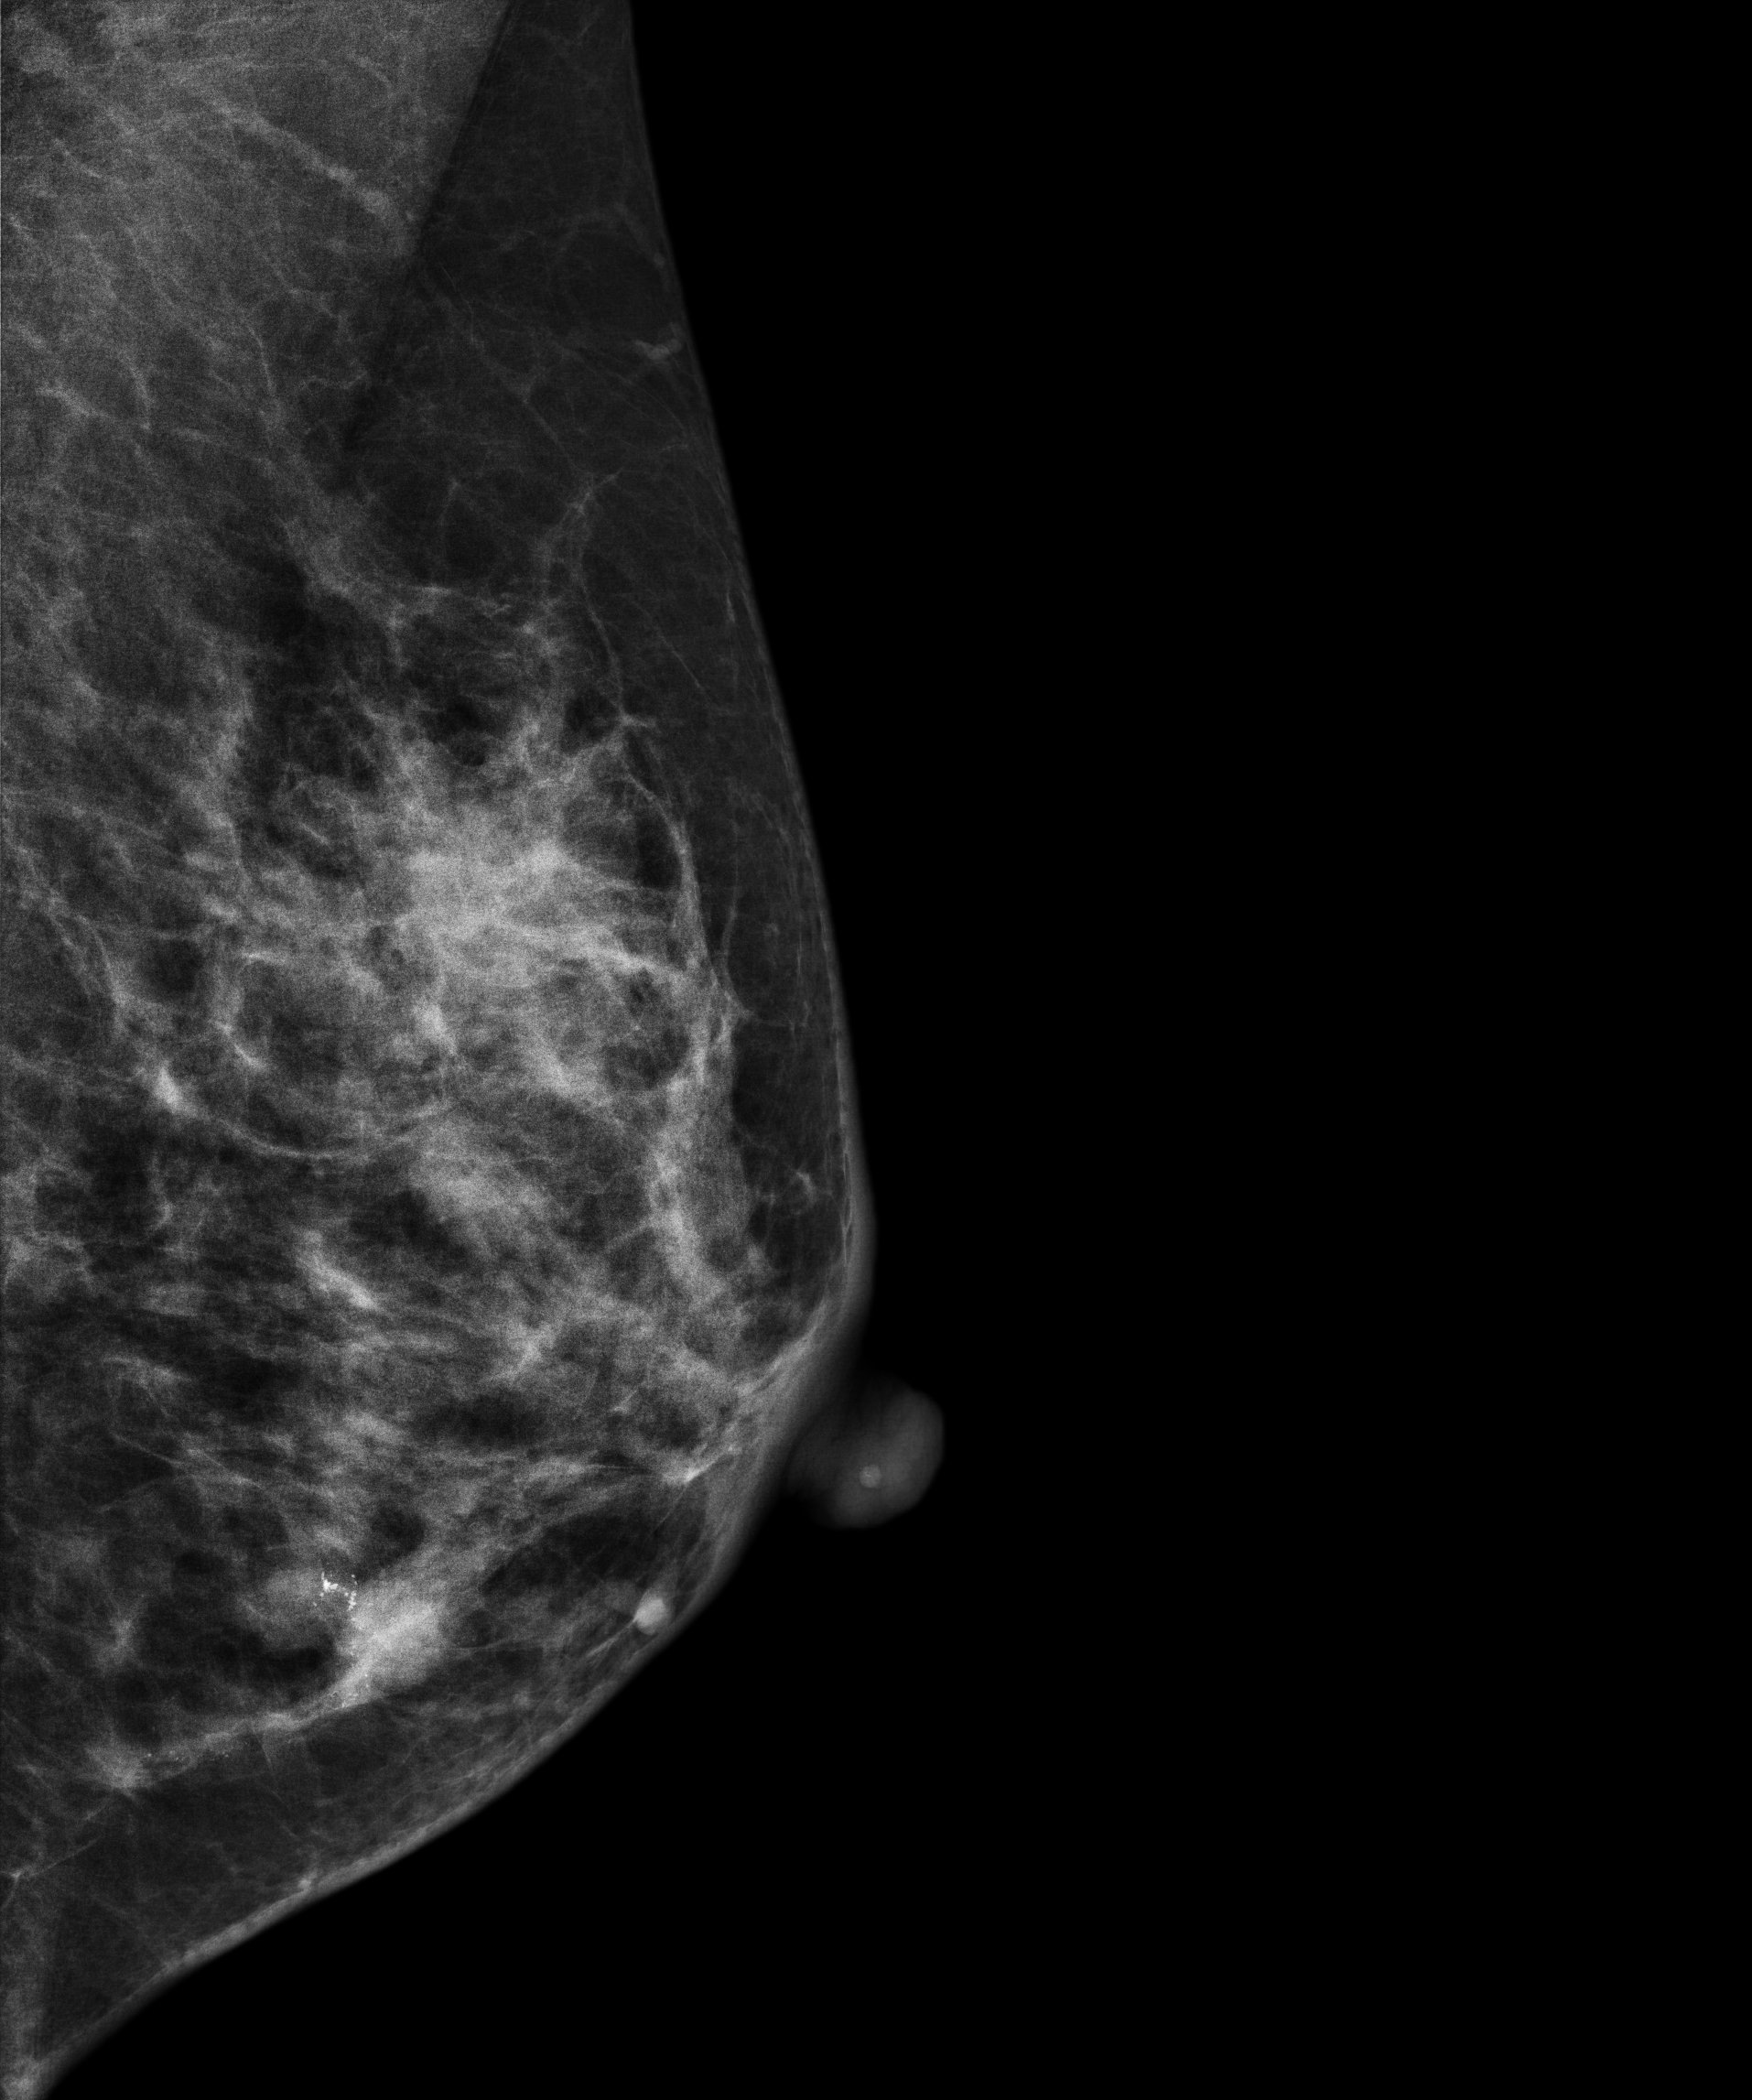
Mammogram, left breast, medio-lateral oblique view. 46-year-old patient.
This breast has calcifications, pathology-confirmed malignant. Molecular subtype: HER2-enriched.